Left-breast mammogram, MLO. Patient age 51.
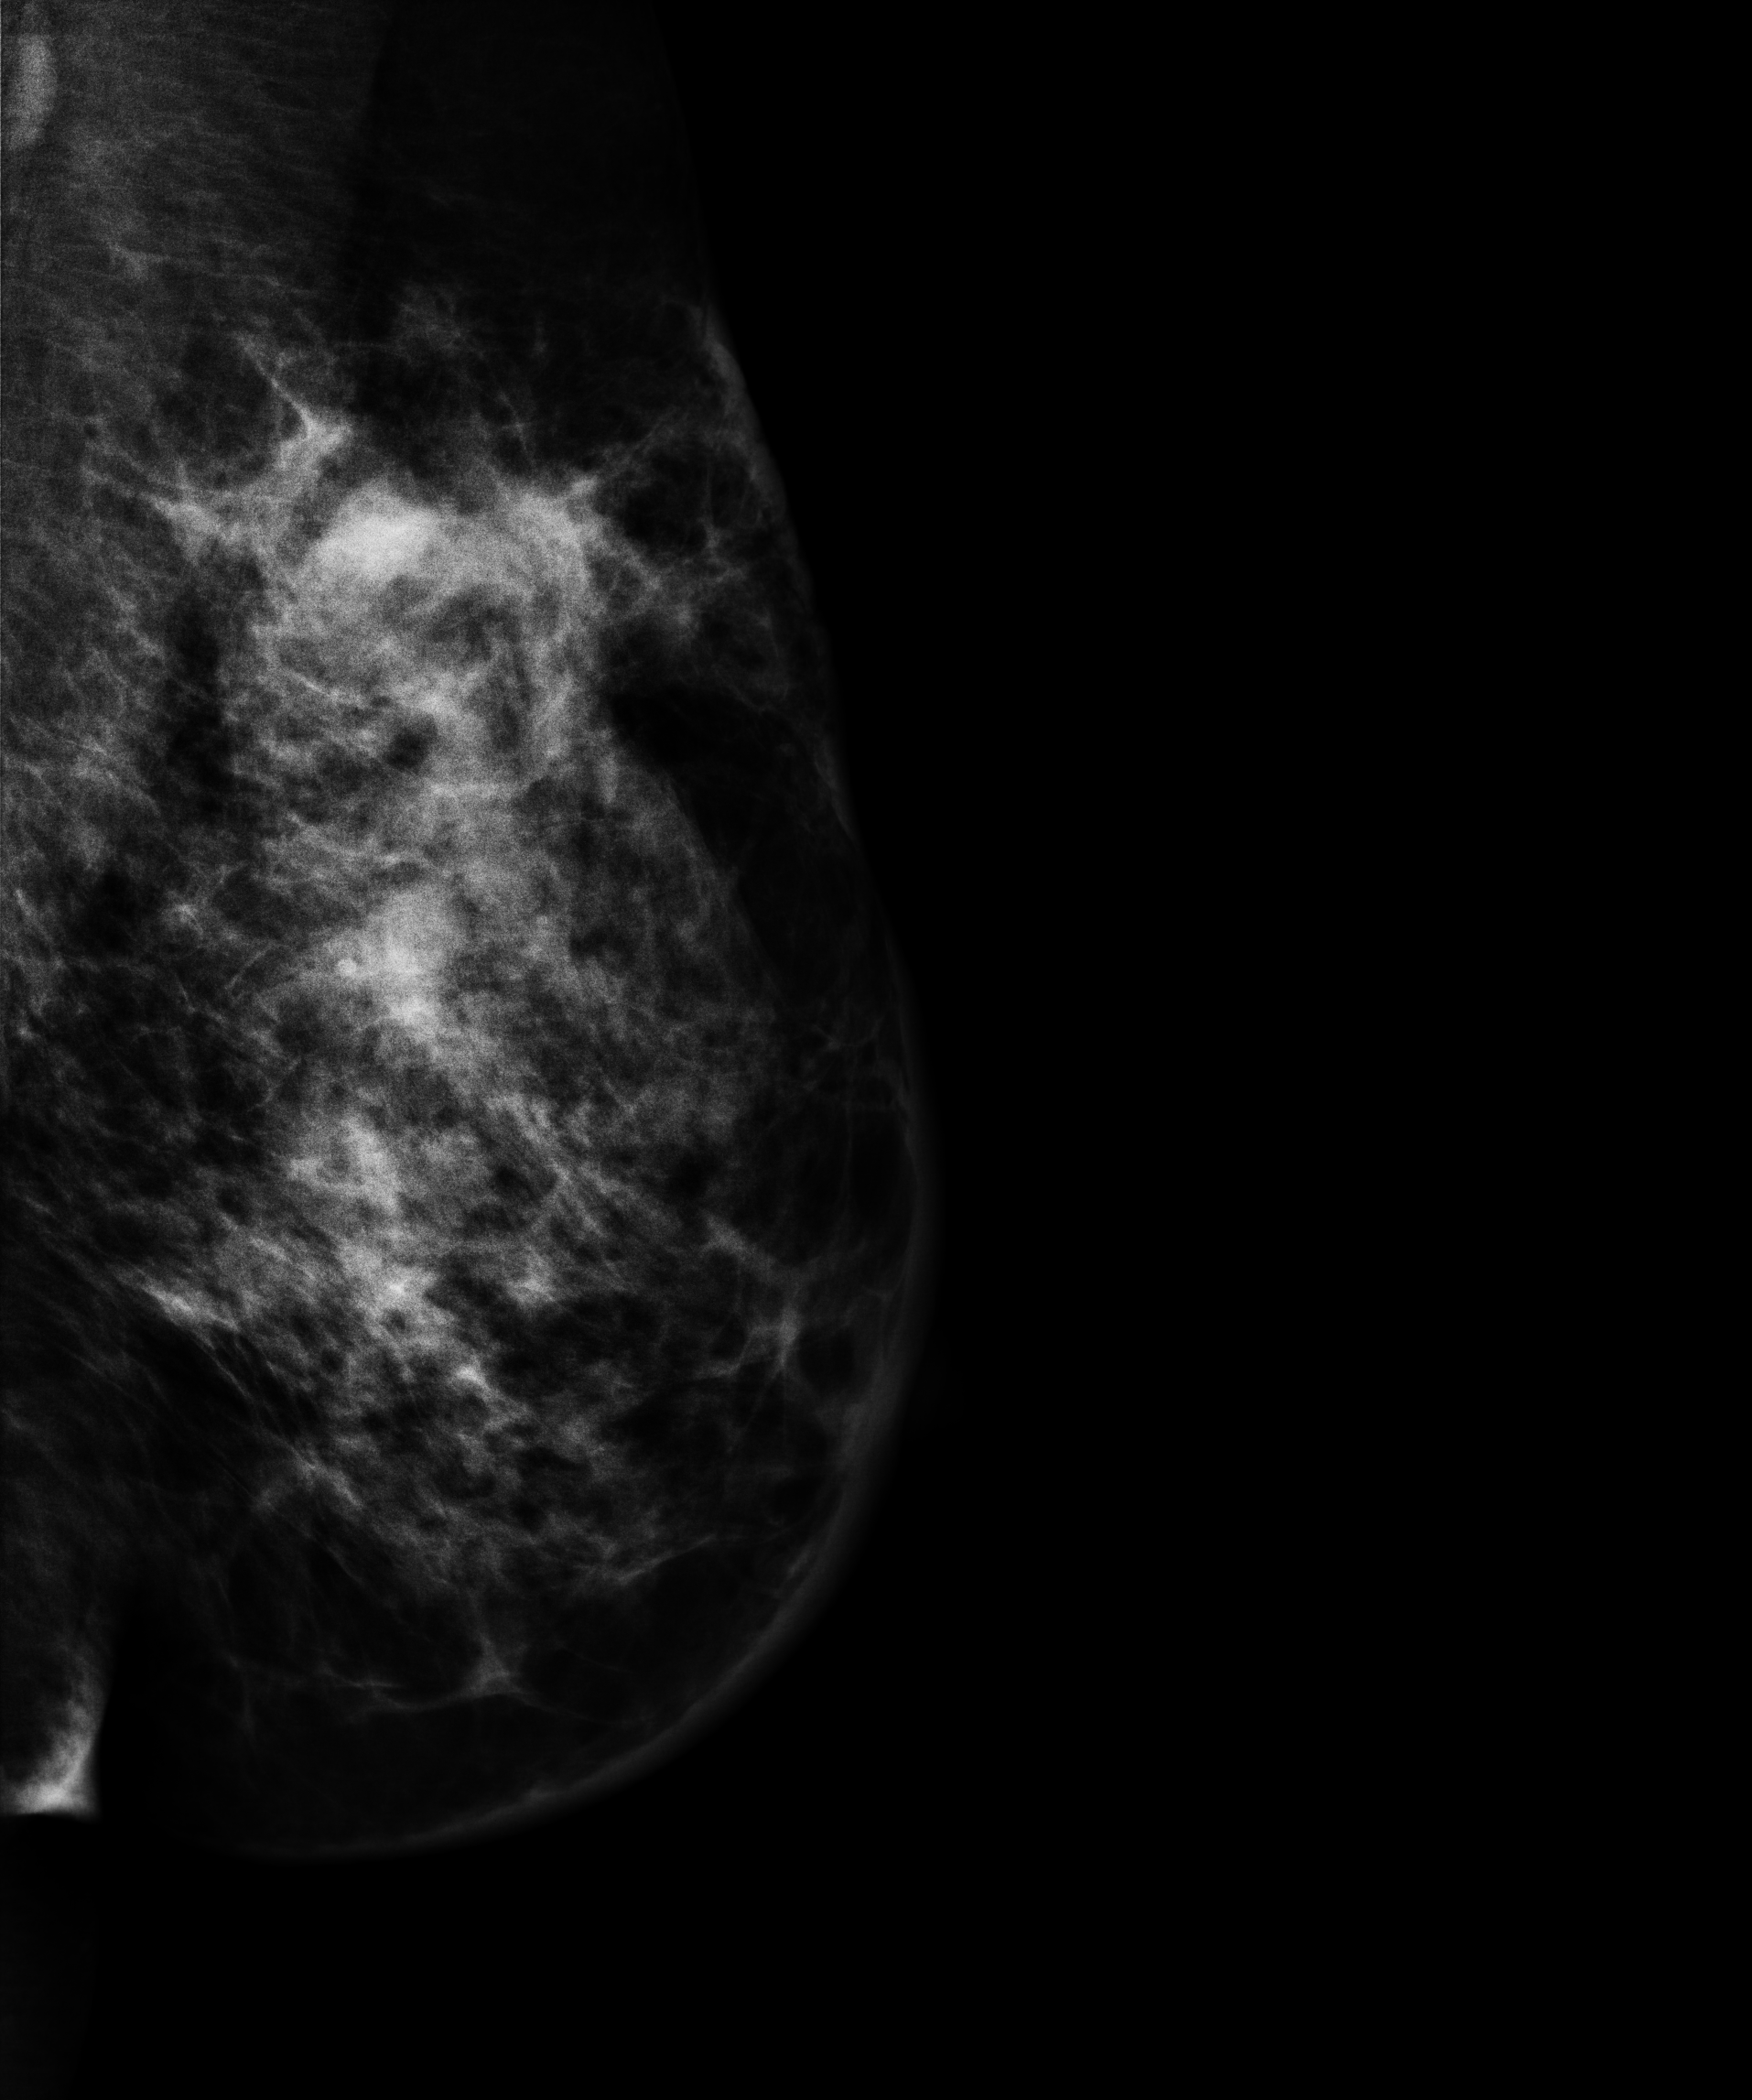
This breast has a mass, biopsy-confirmed malignant. Molecular subtype: triple-negative.